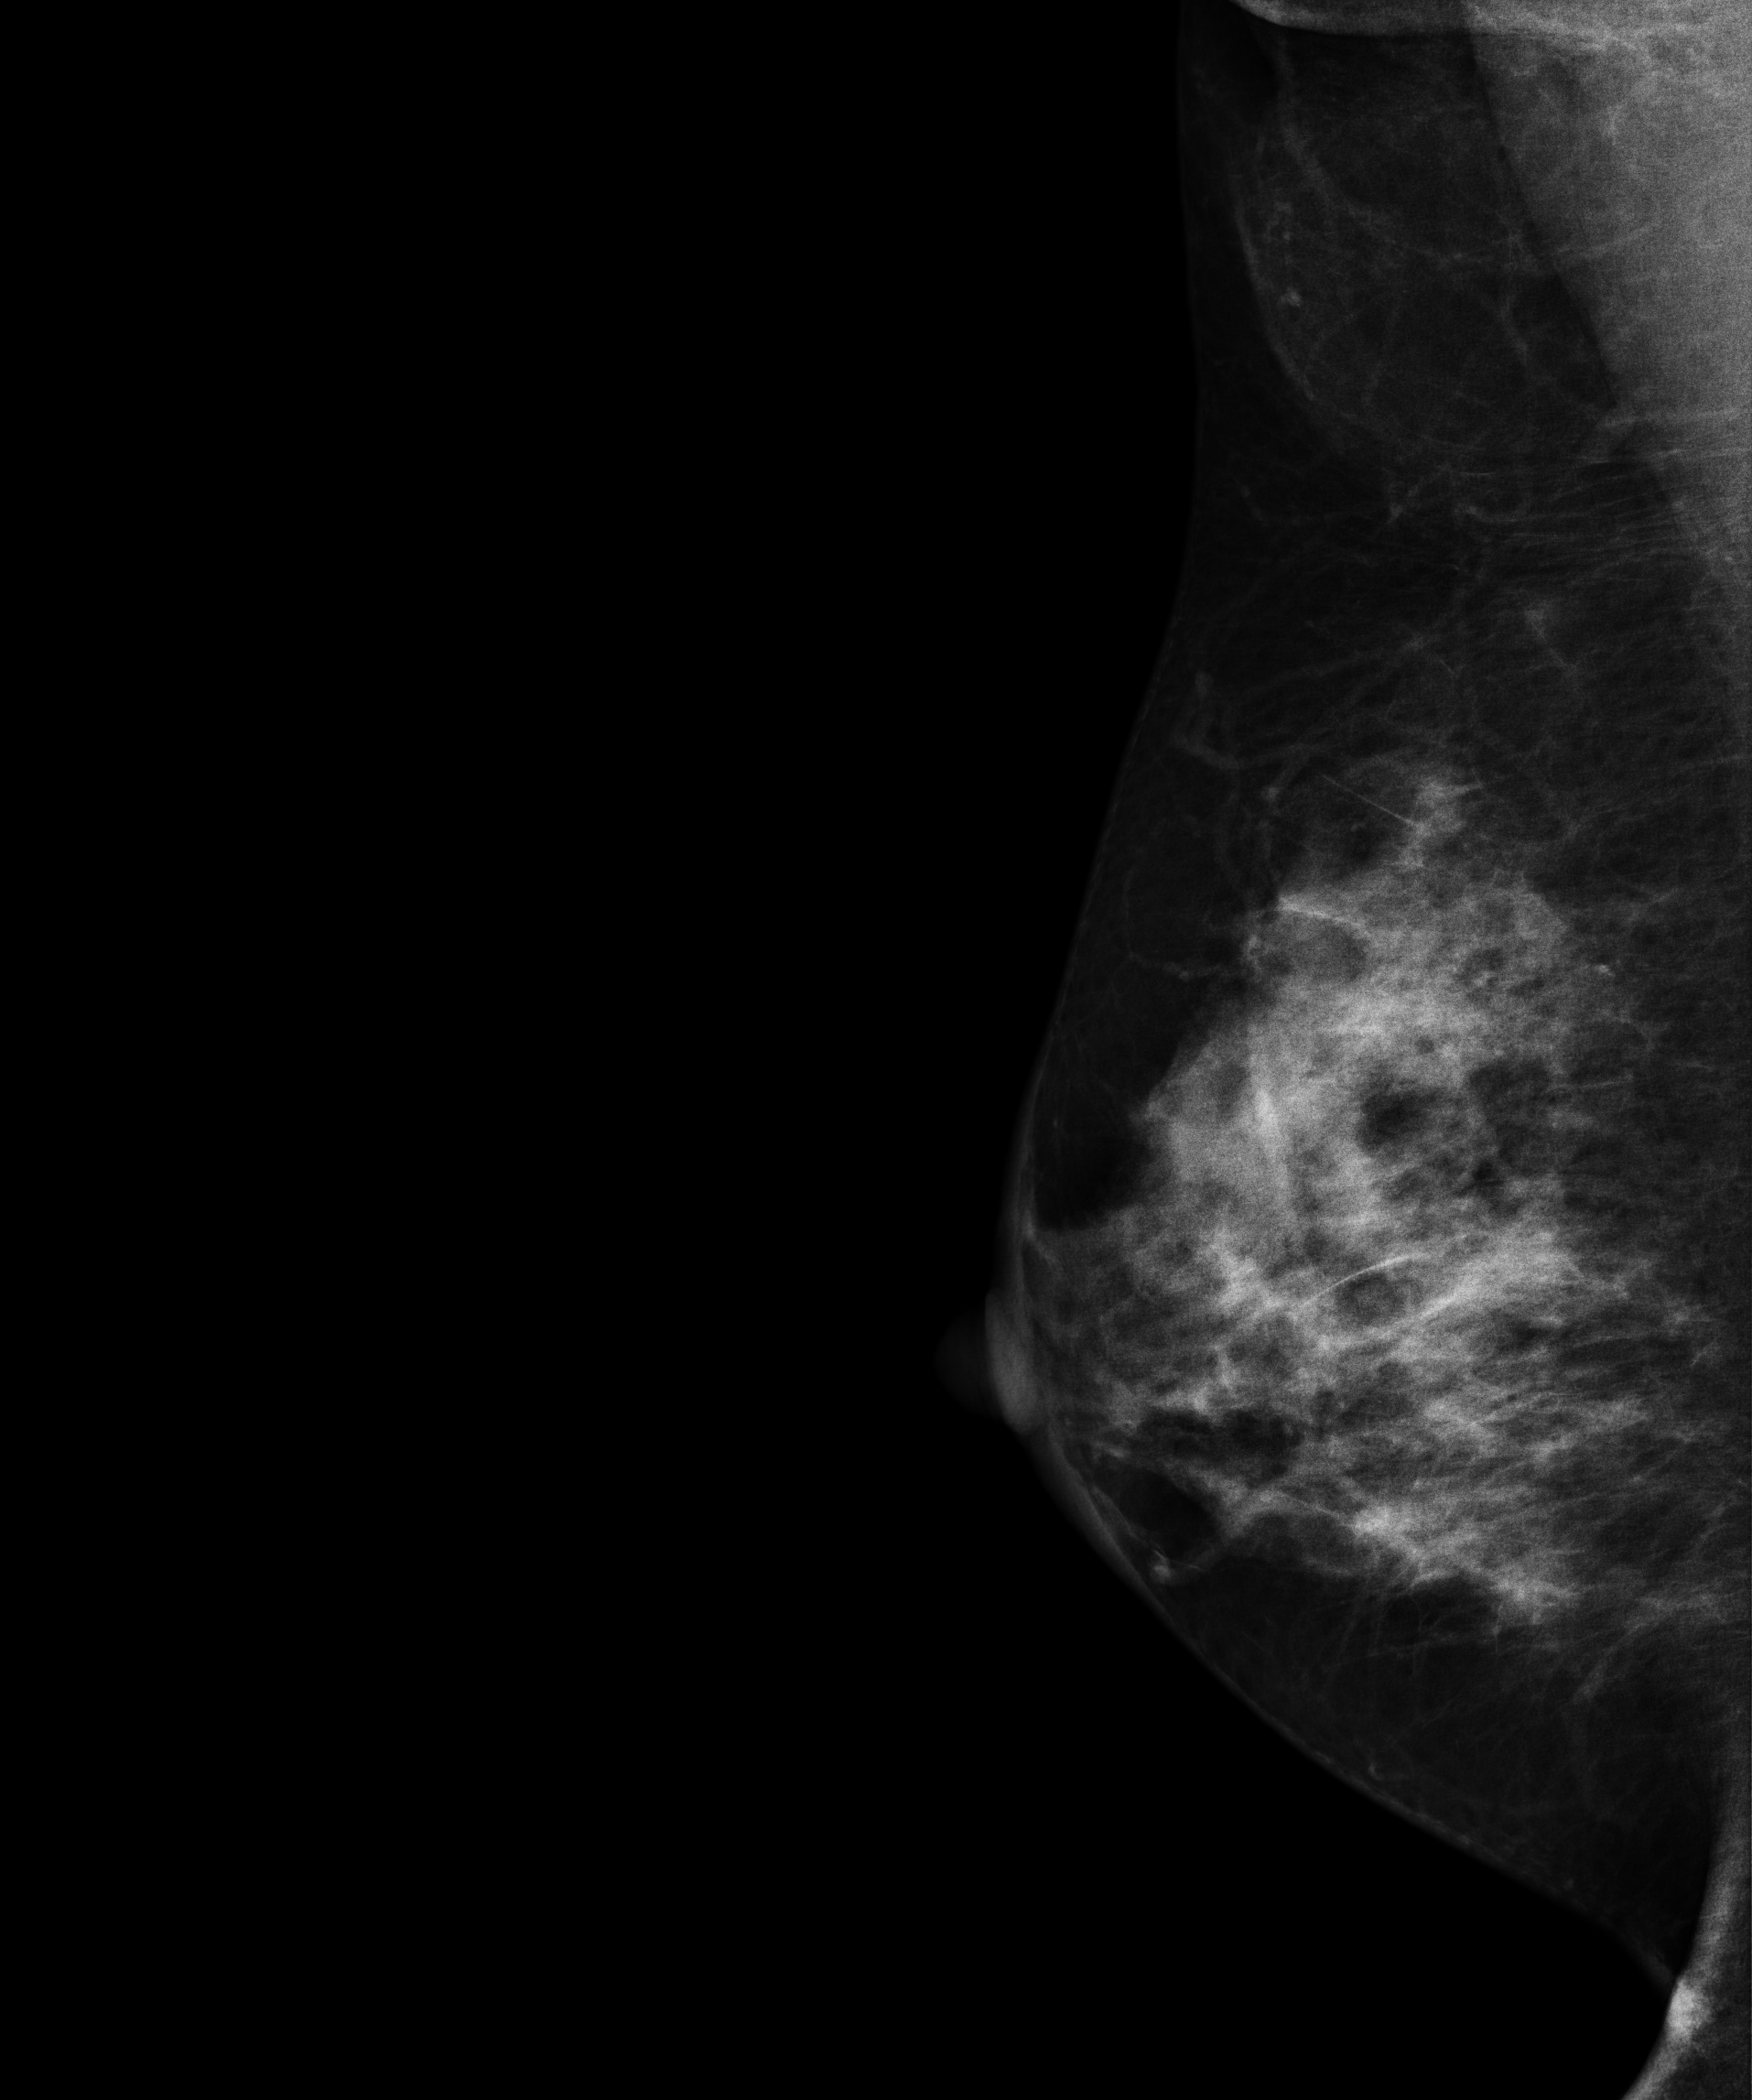
Right-breast mammogram, medio-lateral oblique. 44 y/o patient.
Contralateral breast — no documented abnormality on this side.